Left-breast mammogram, MLO. 40 y/o patient.
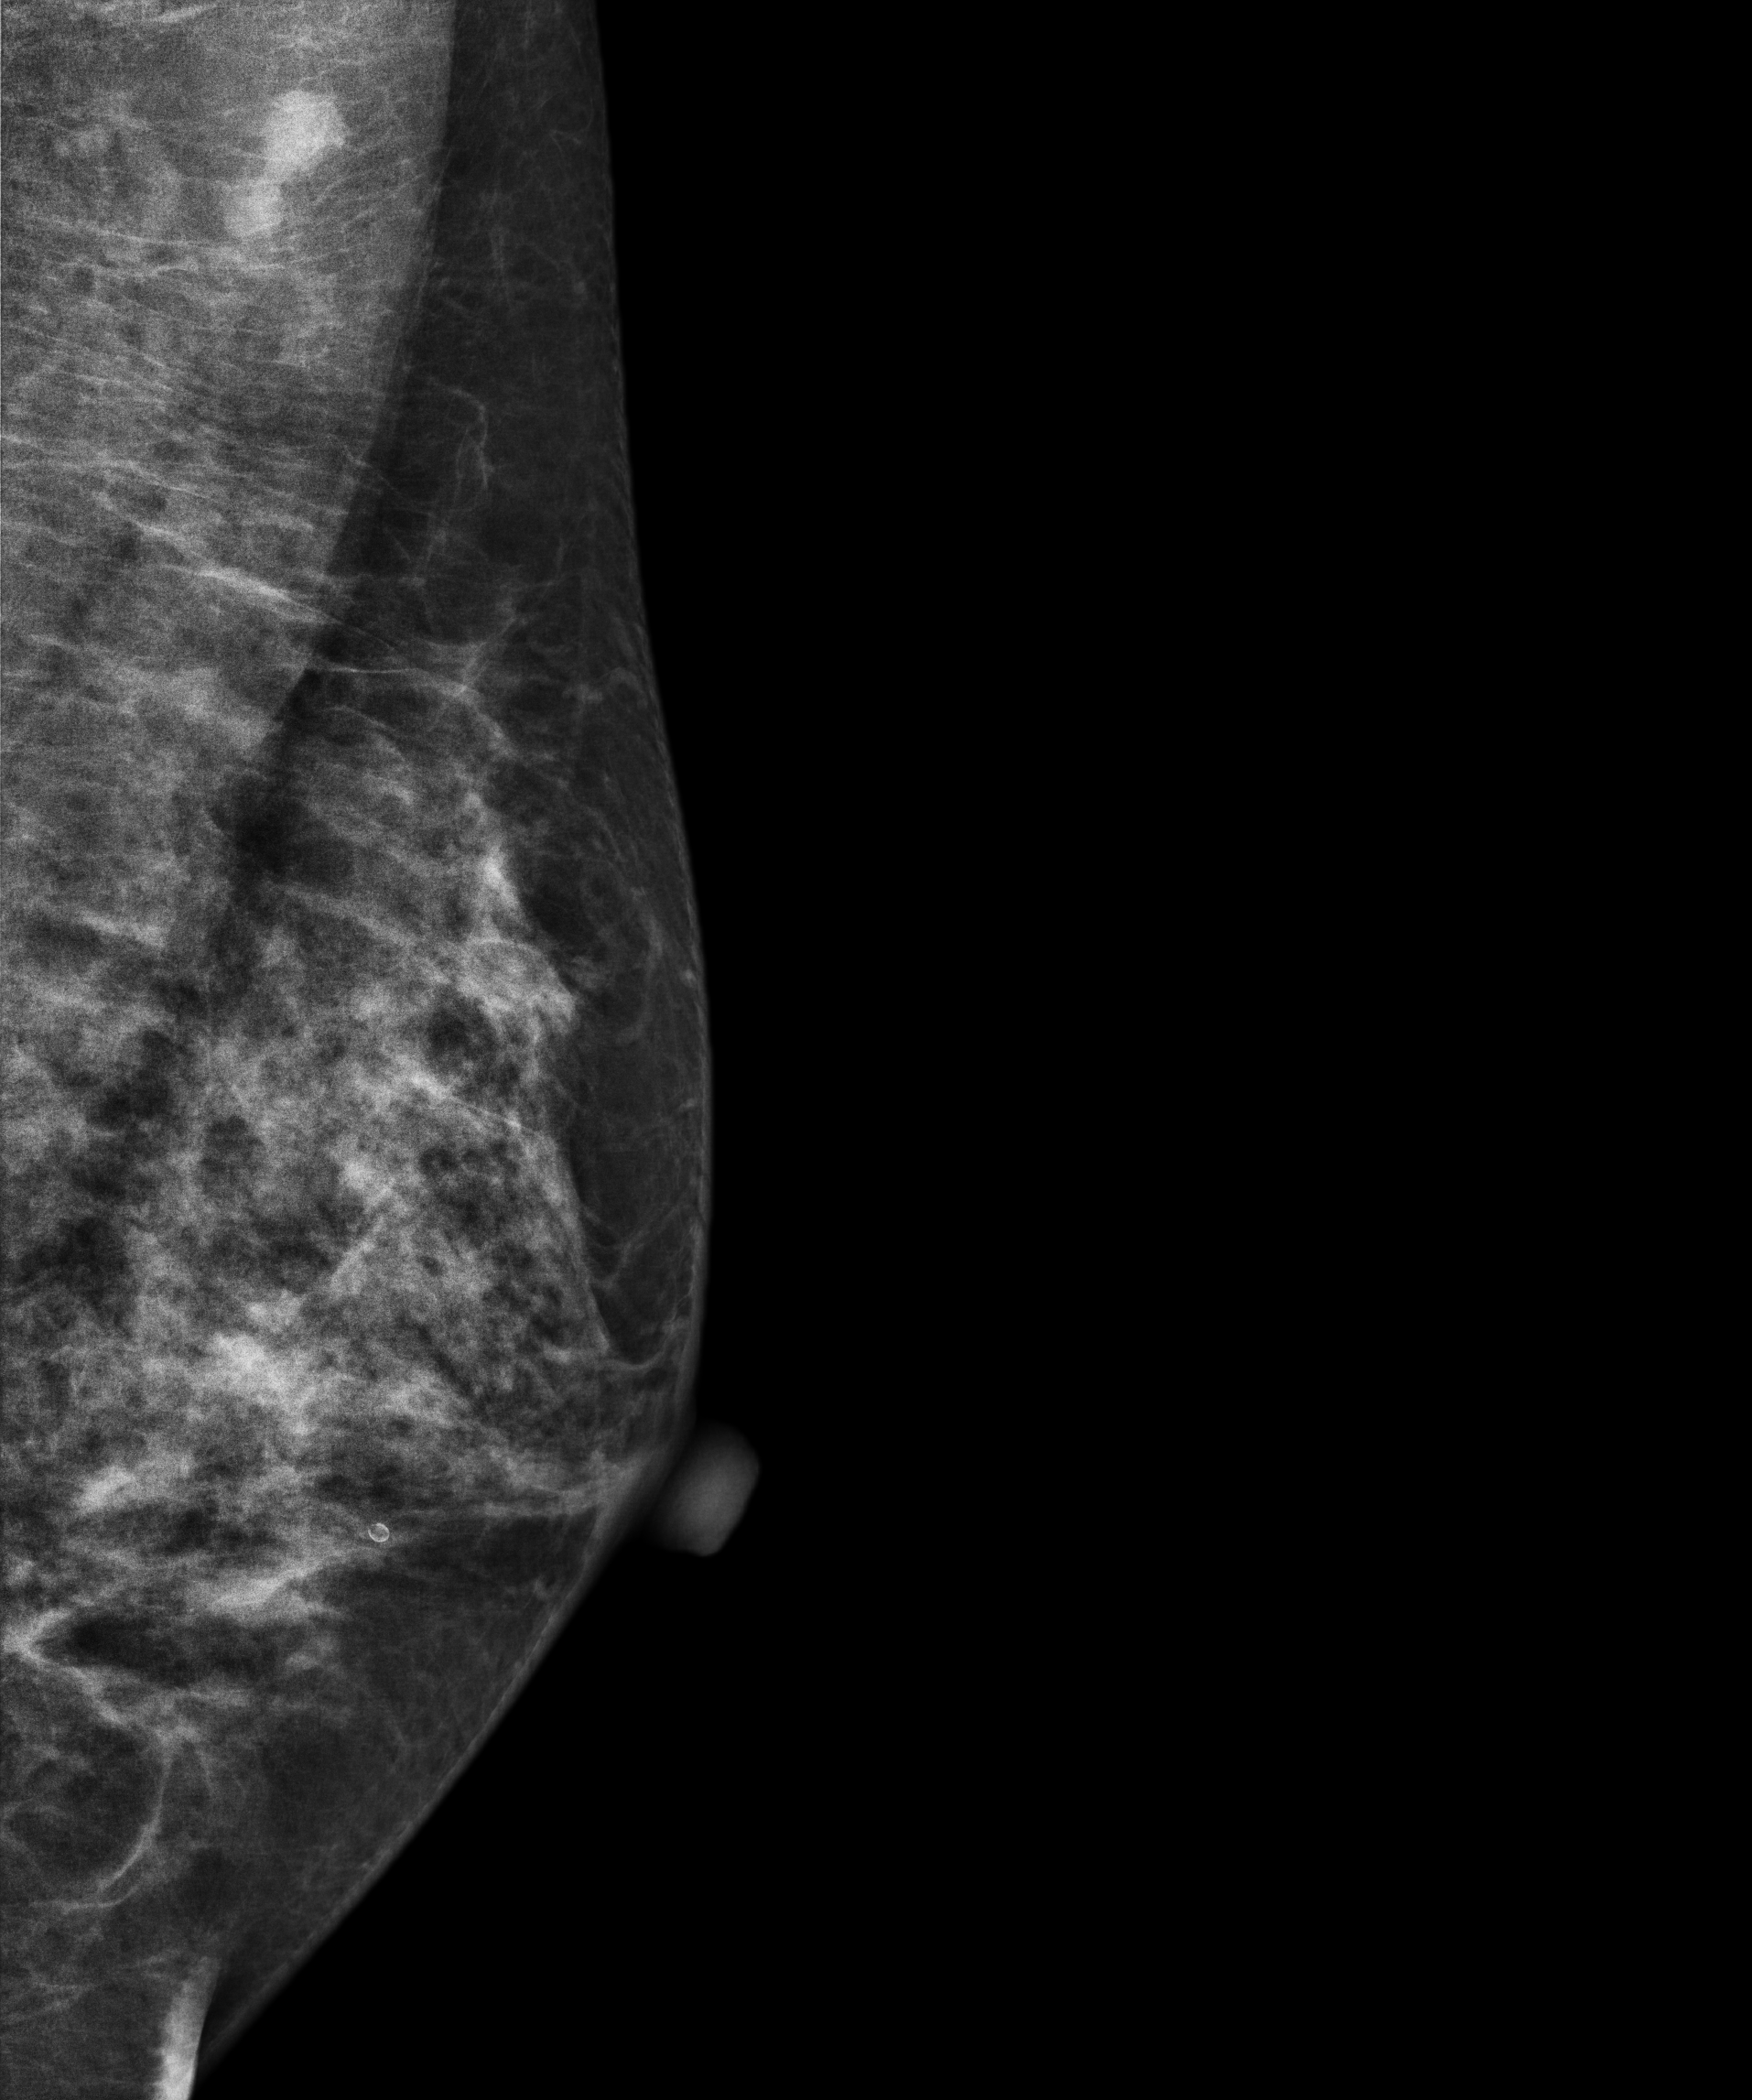
This breast has a mass, biopsy-confirmed malignant.